Mammogram — left cranio-caudal. Patient age 57.
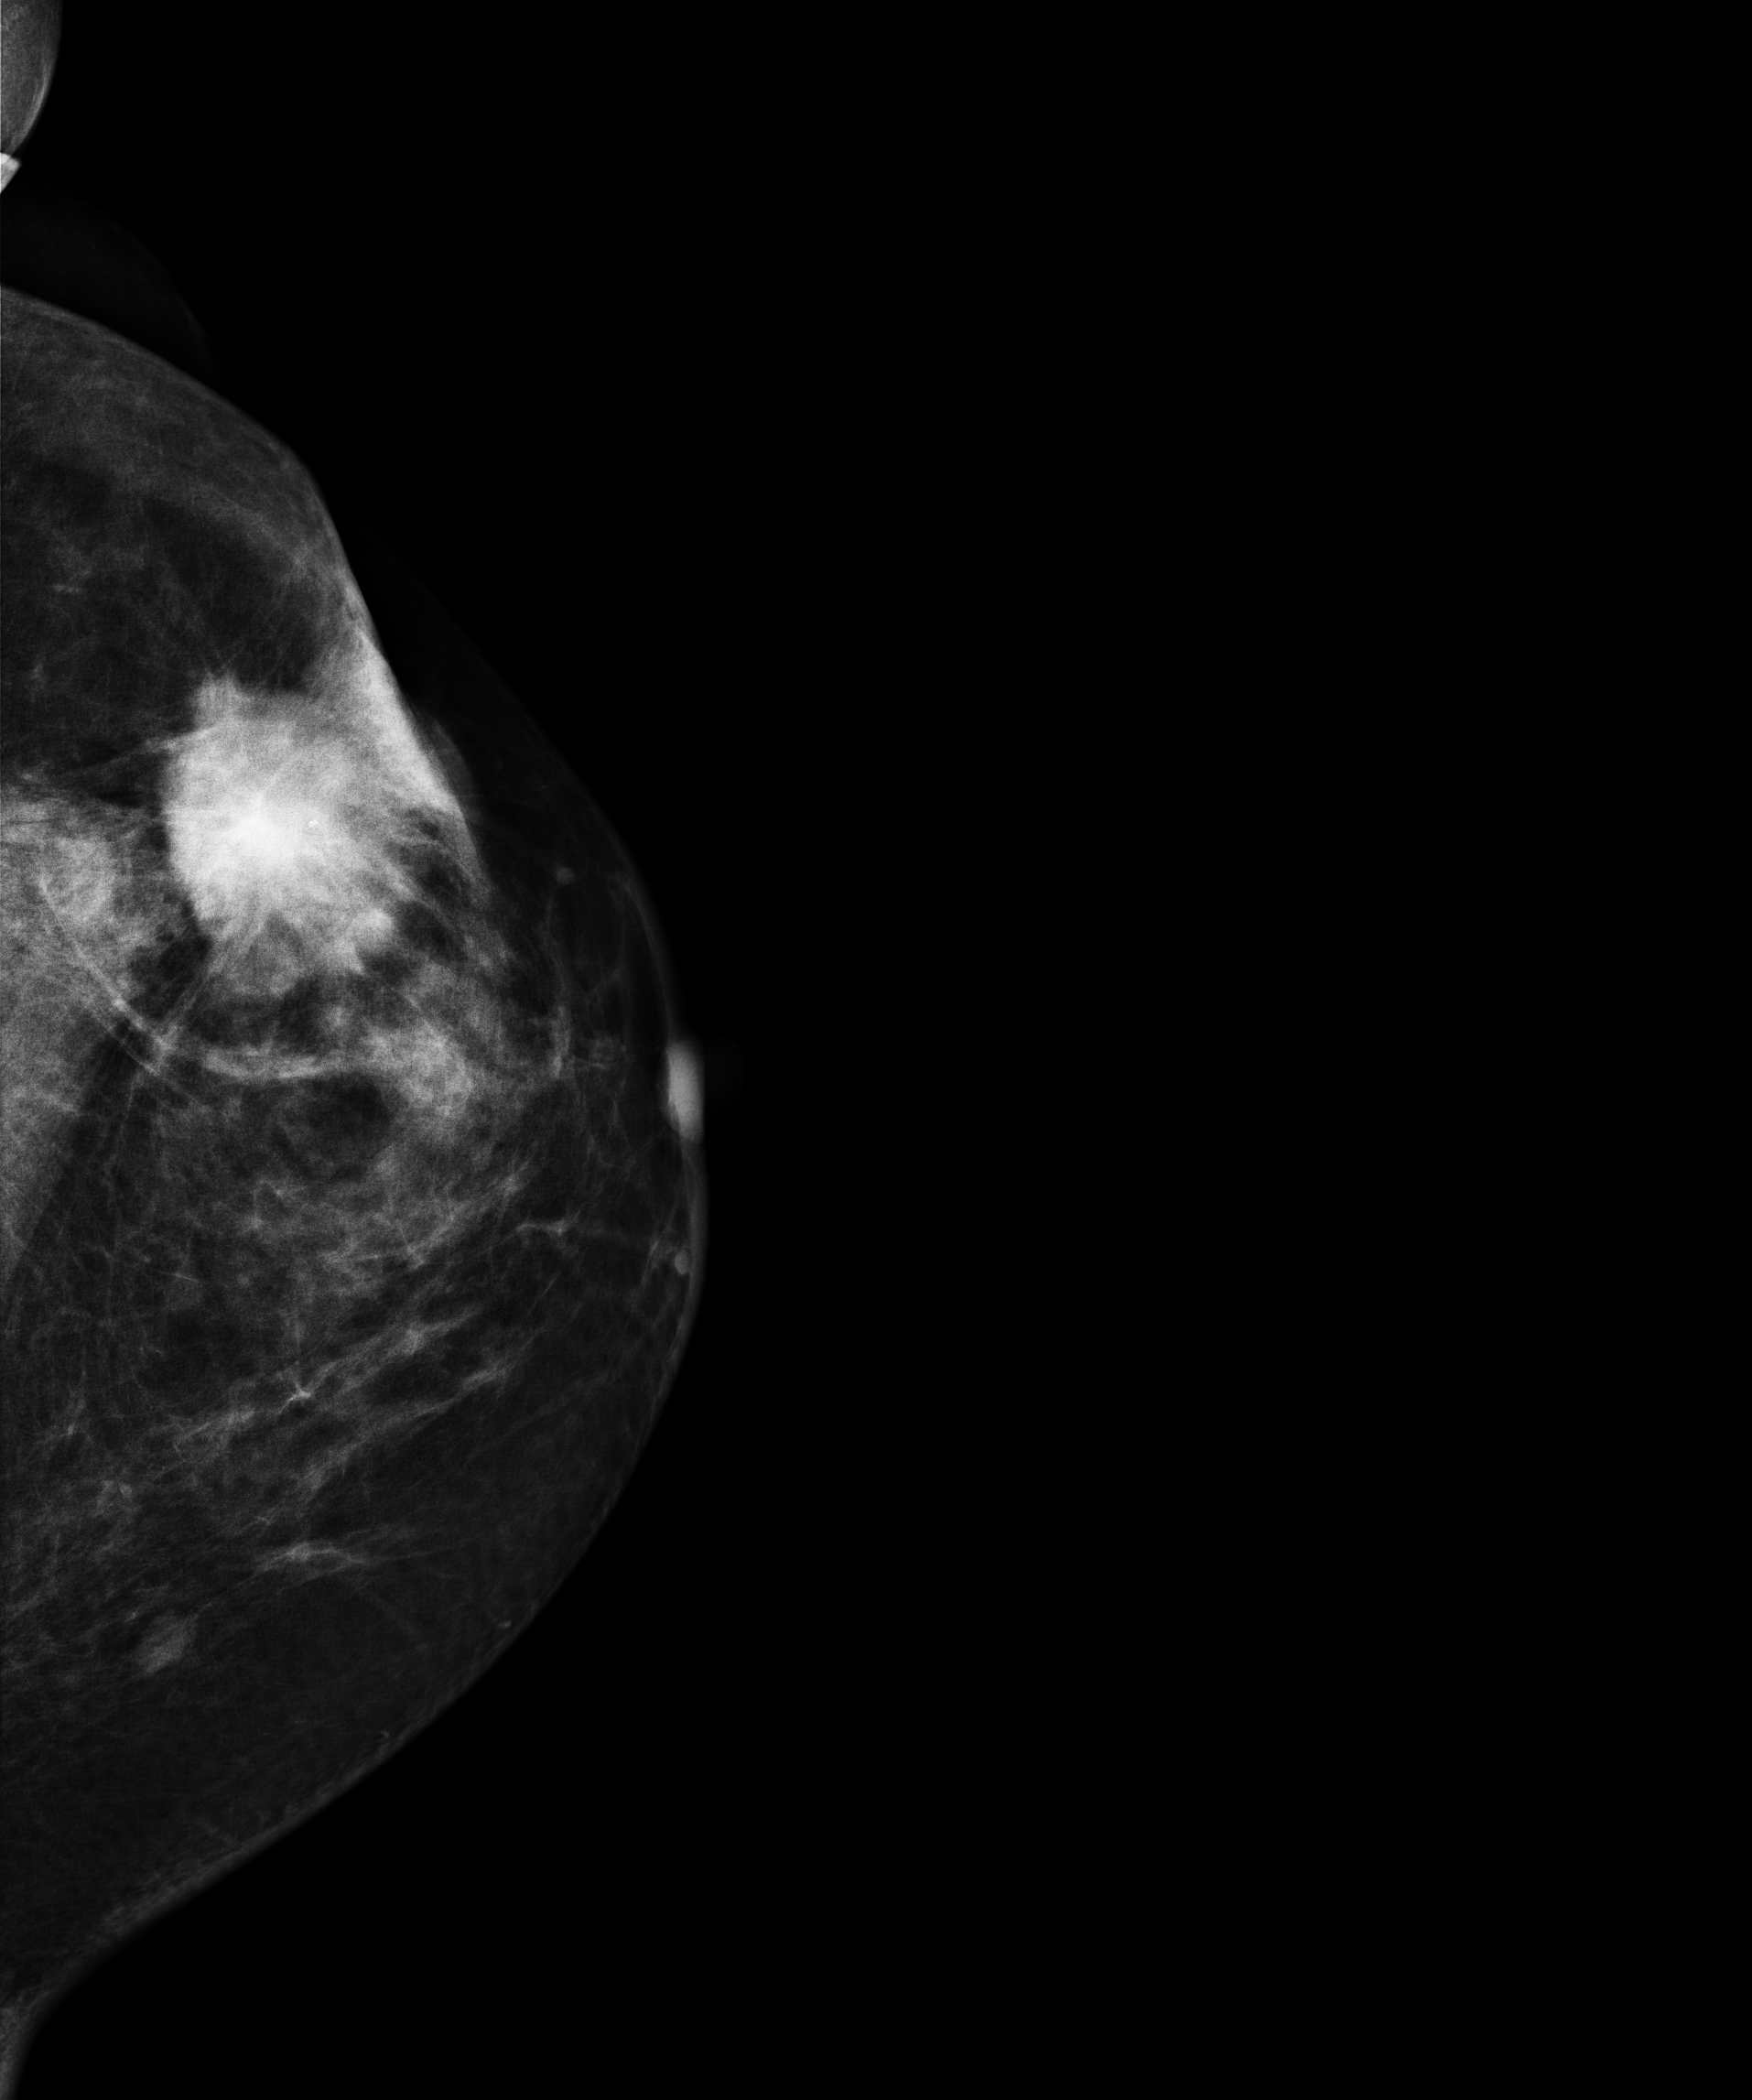
This breast has a mass, histologically confirmed malignant. Molecular subtype: luminal A.